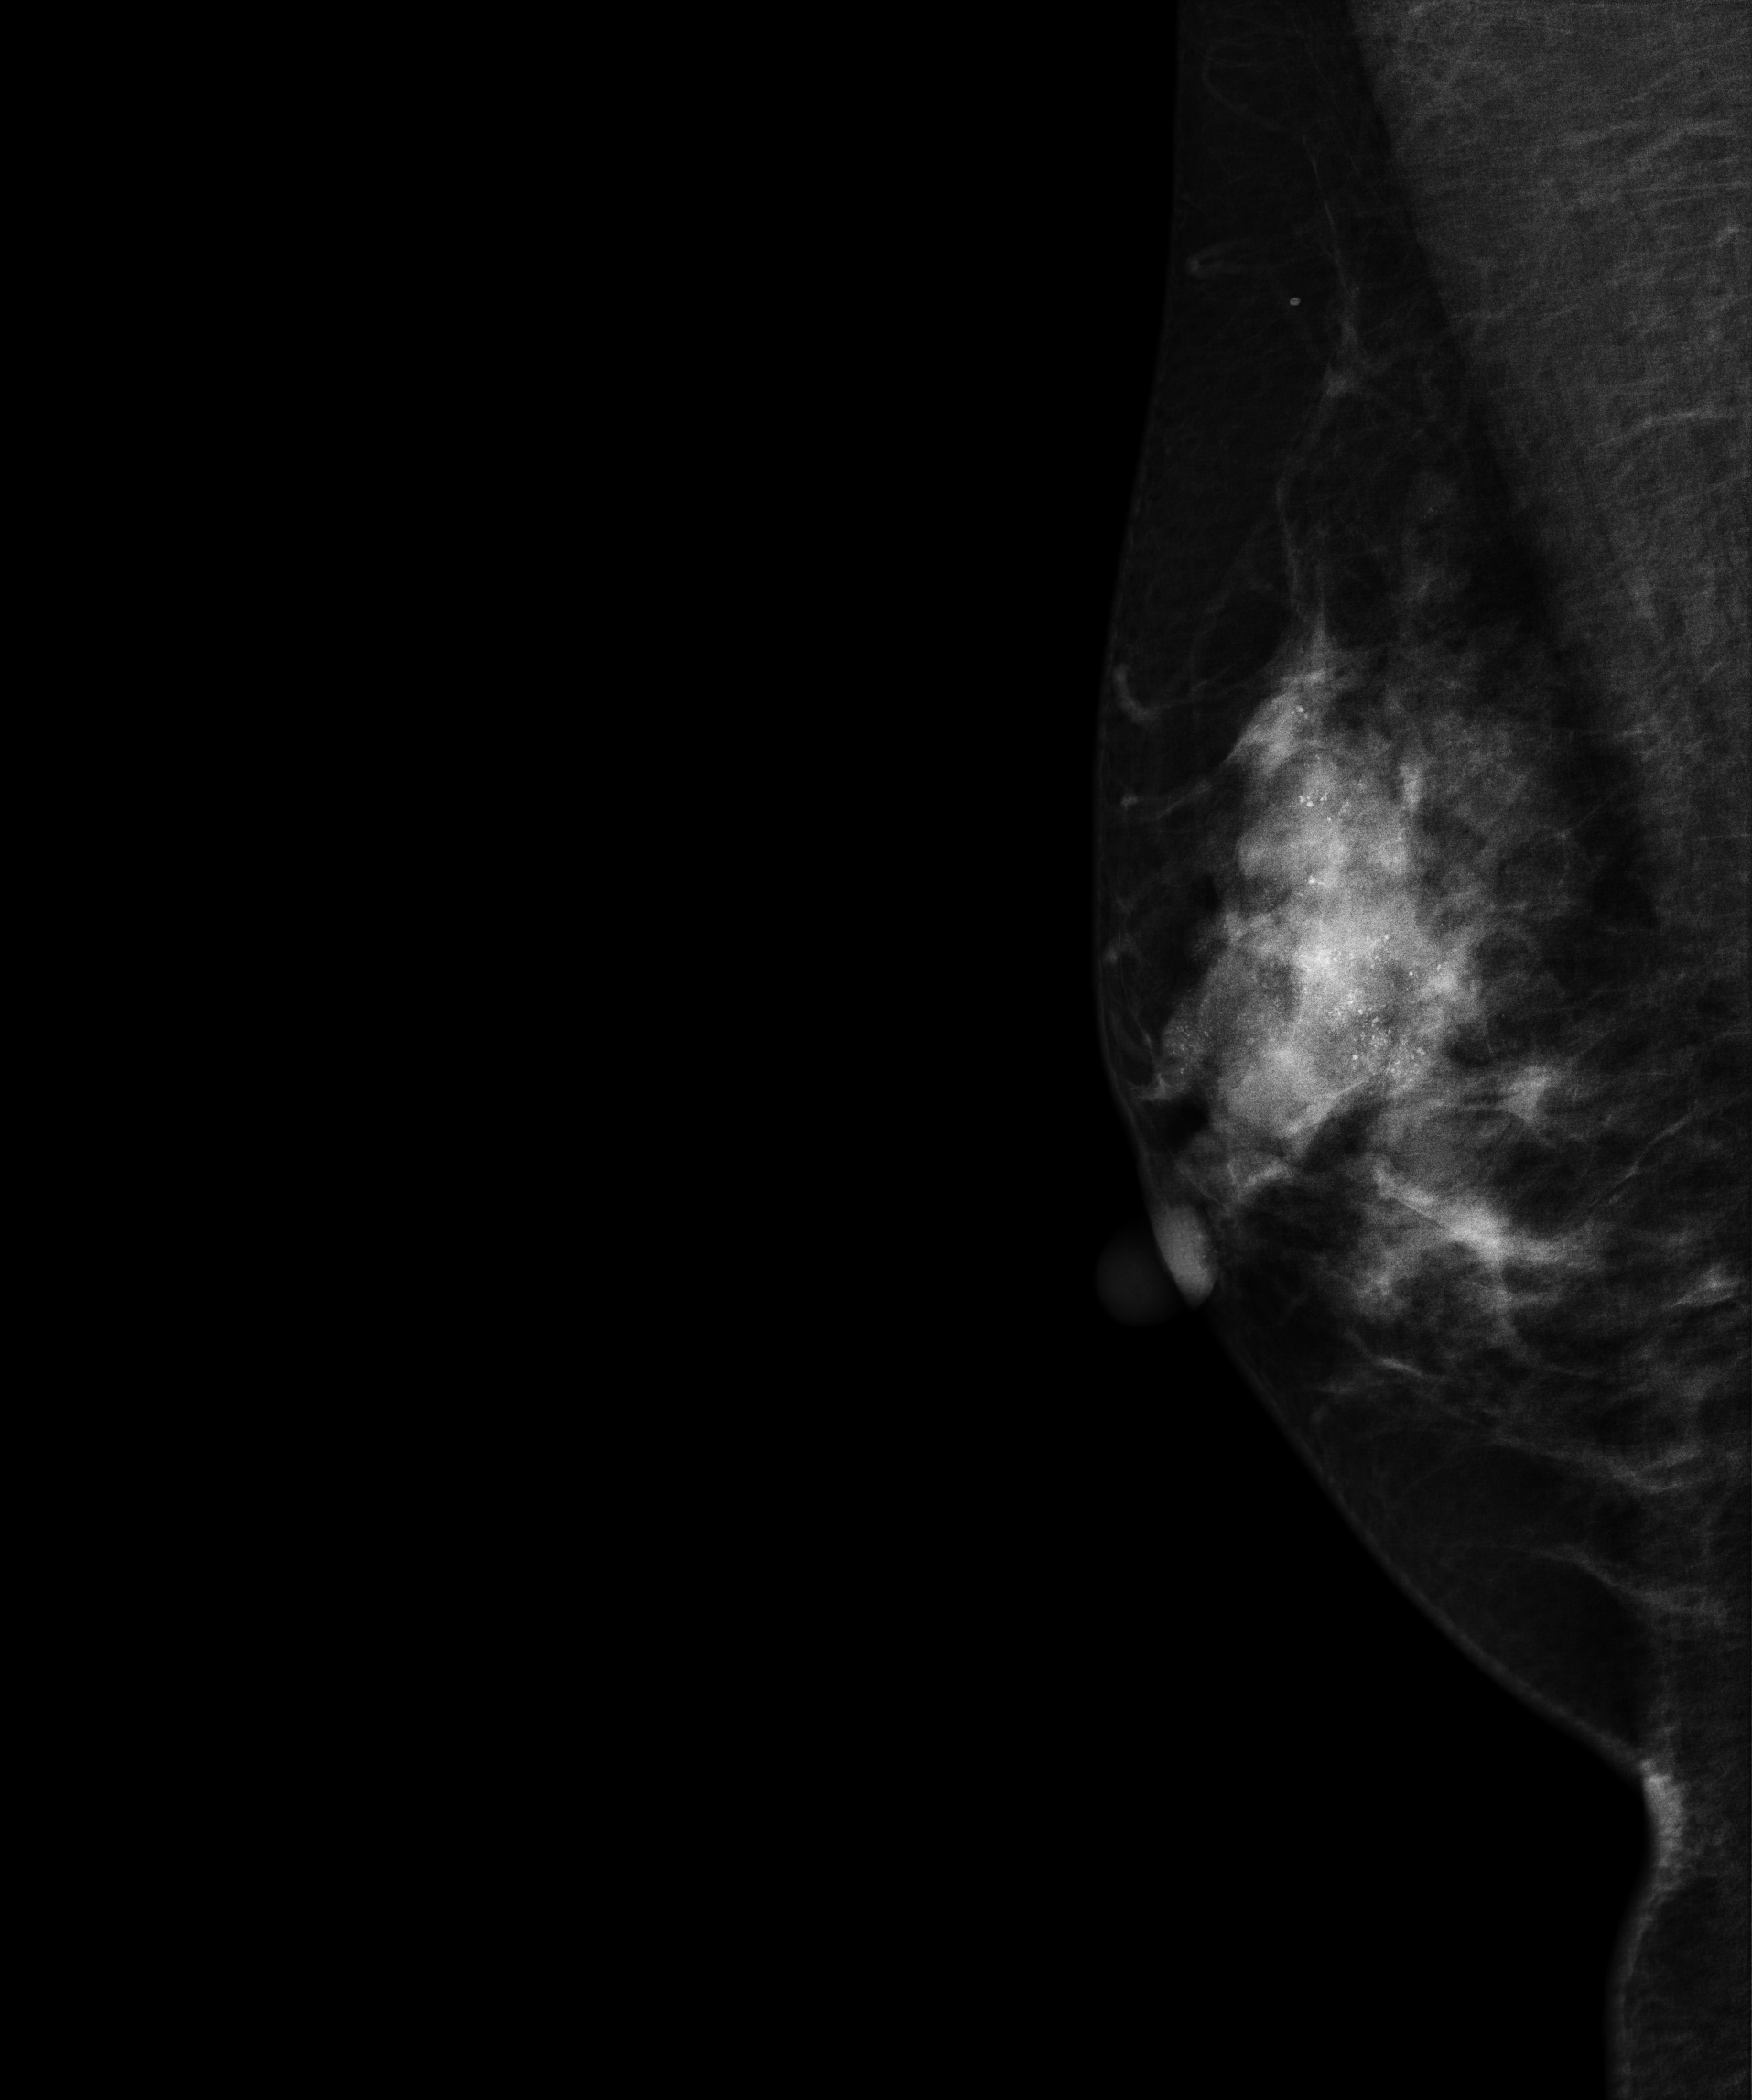
MLO mammogram of the right breast. 38 y/o patient.
This breast has a mass and calcifications, biopsy-proven malignant.